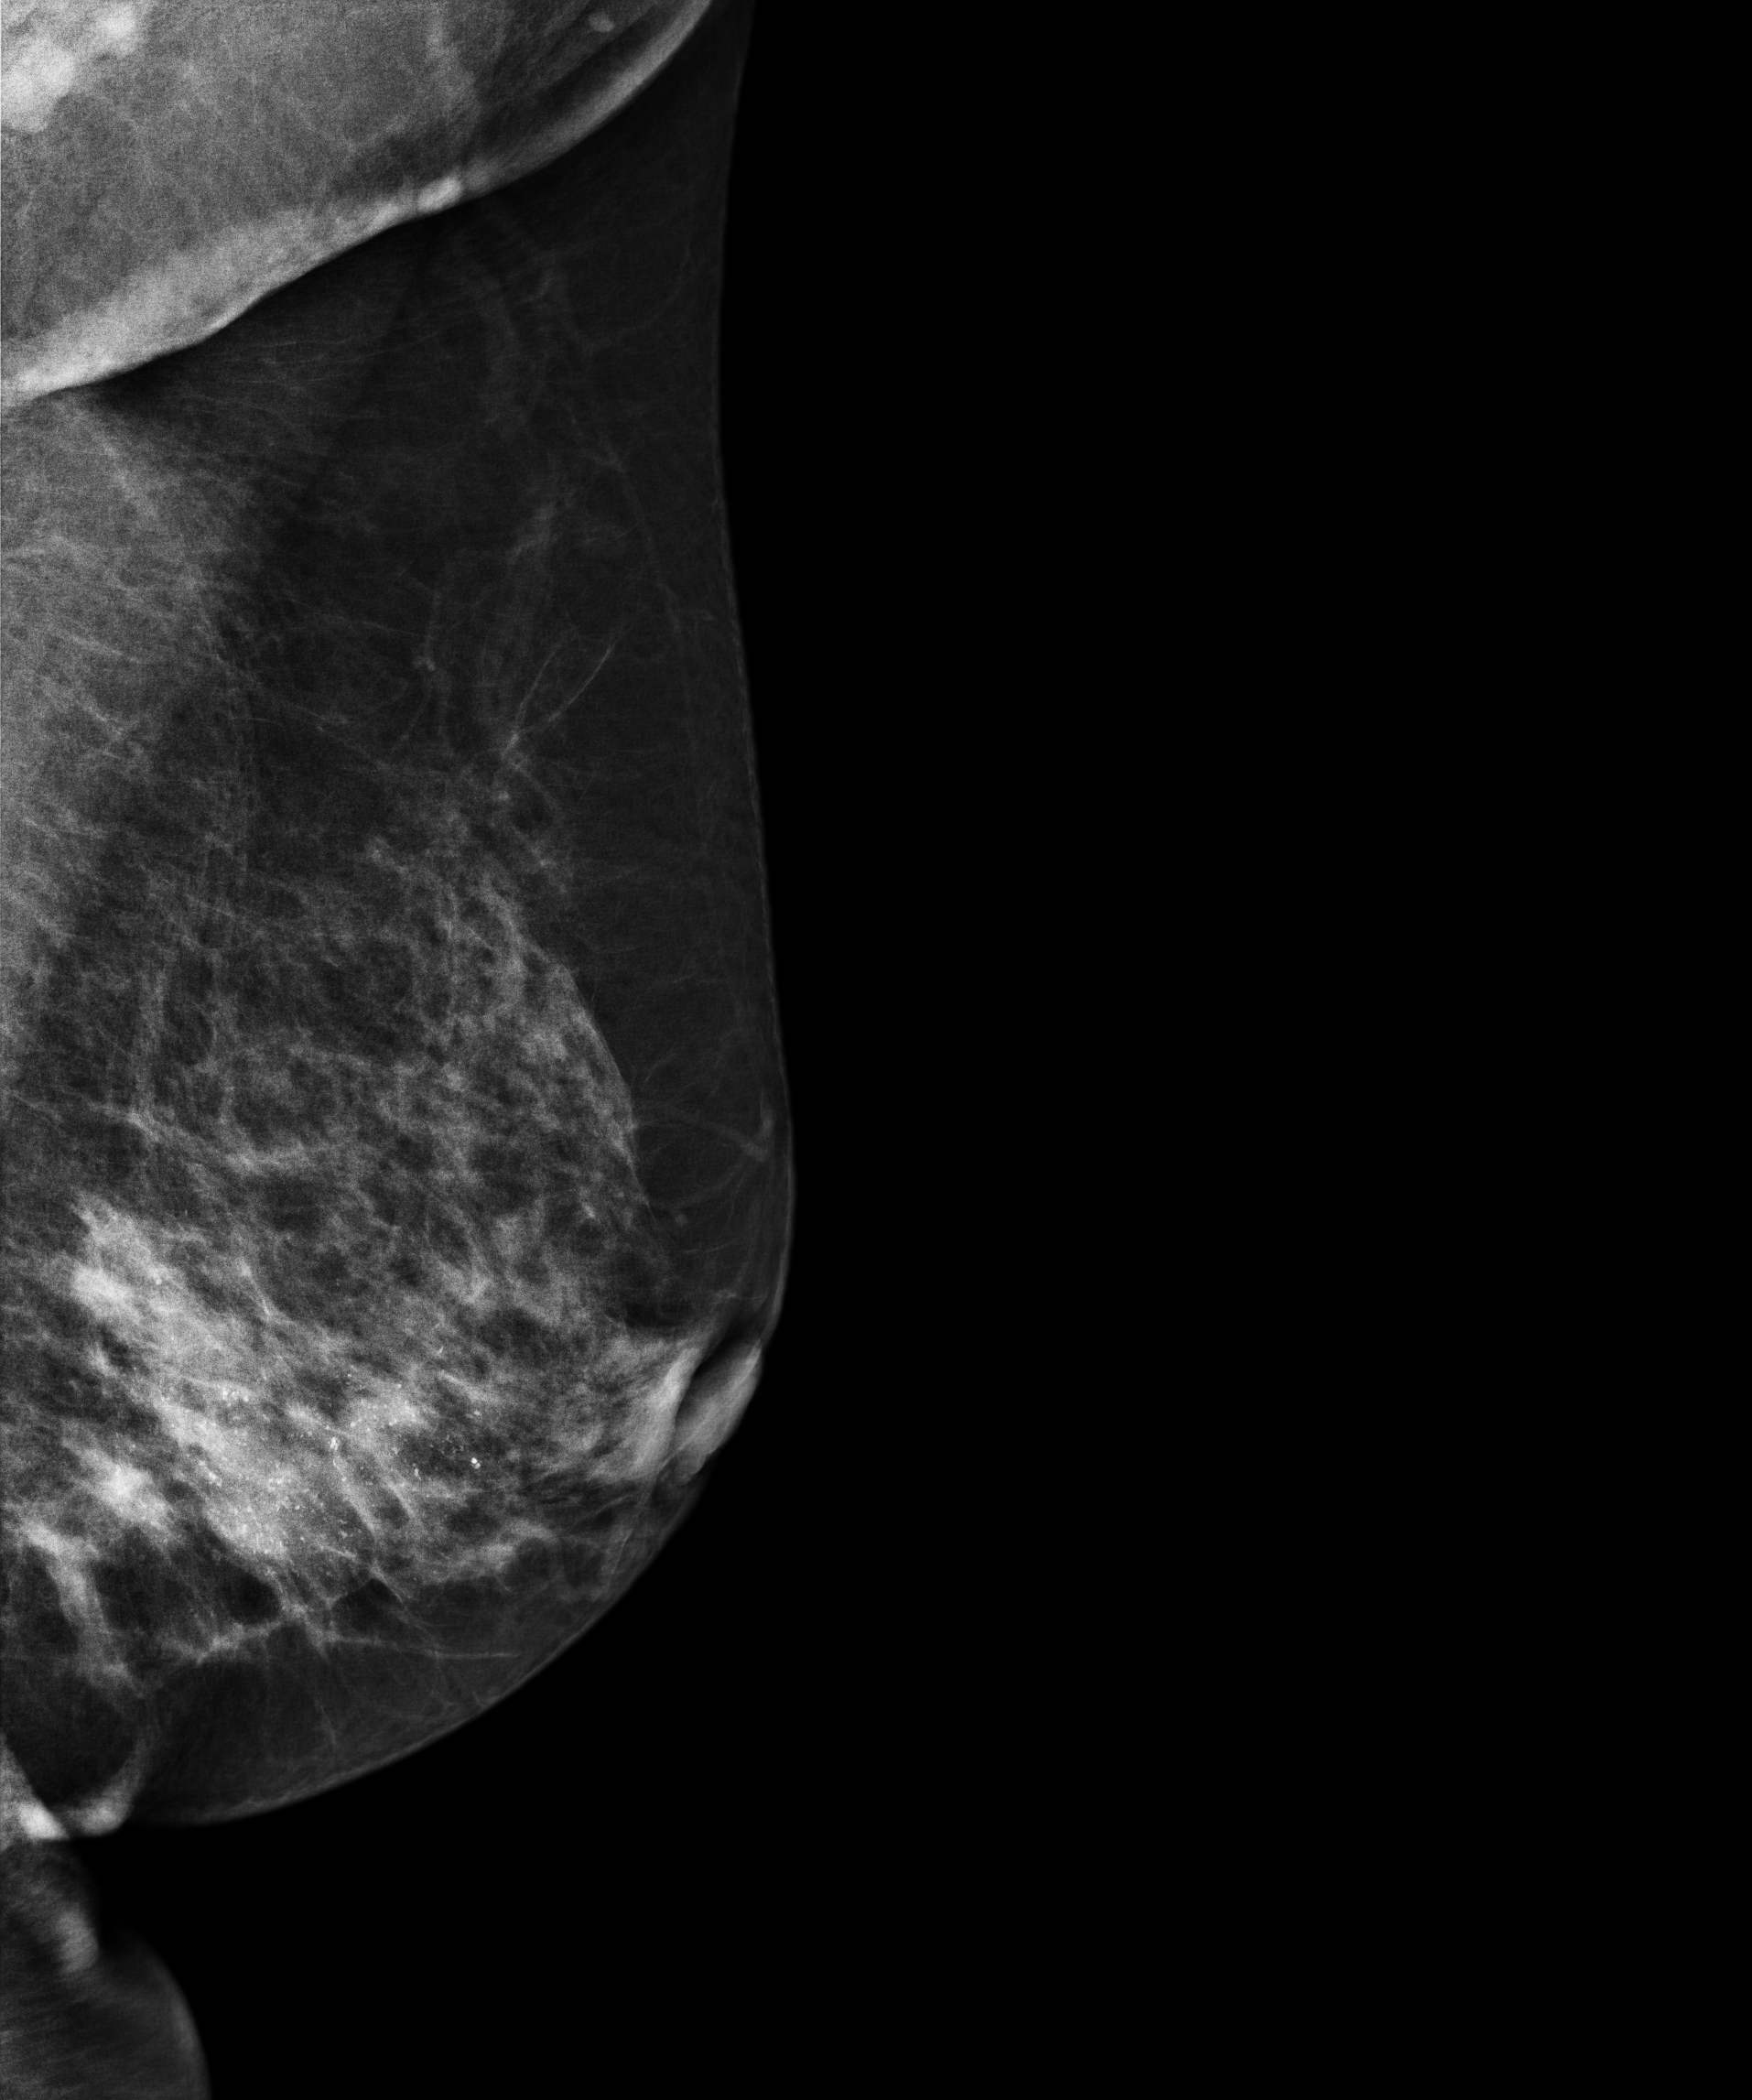
Mammogram — left MLO. Patient age 63.
This breast has calcifications, biopsy-confirmed malignant.